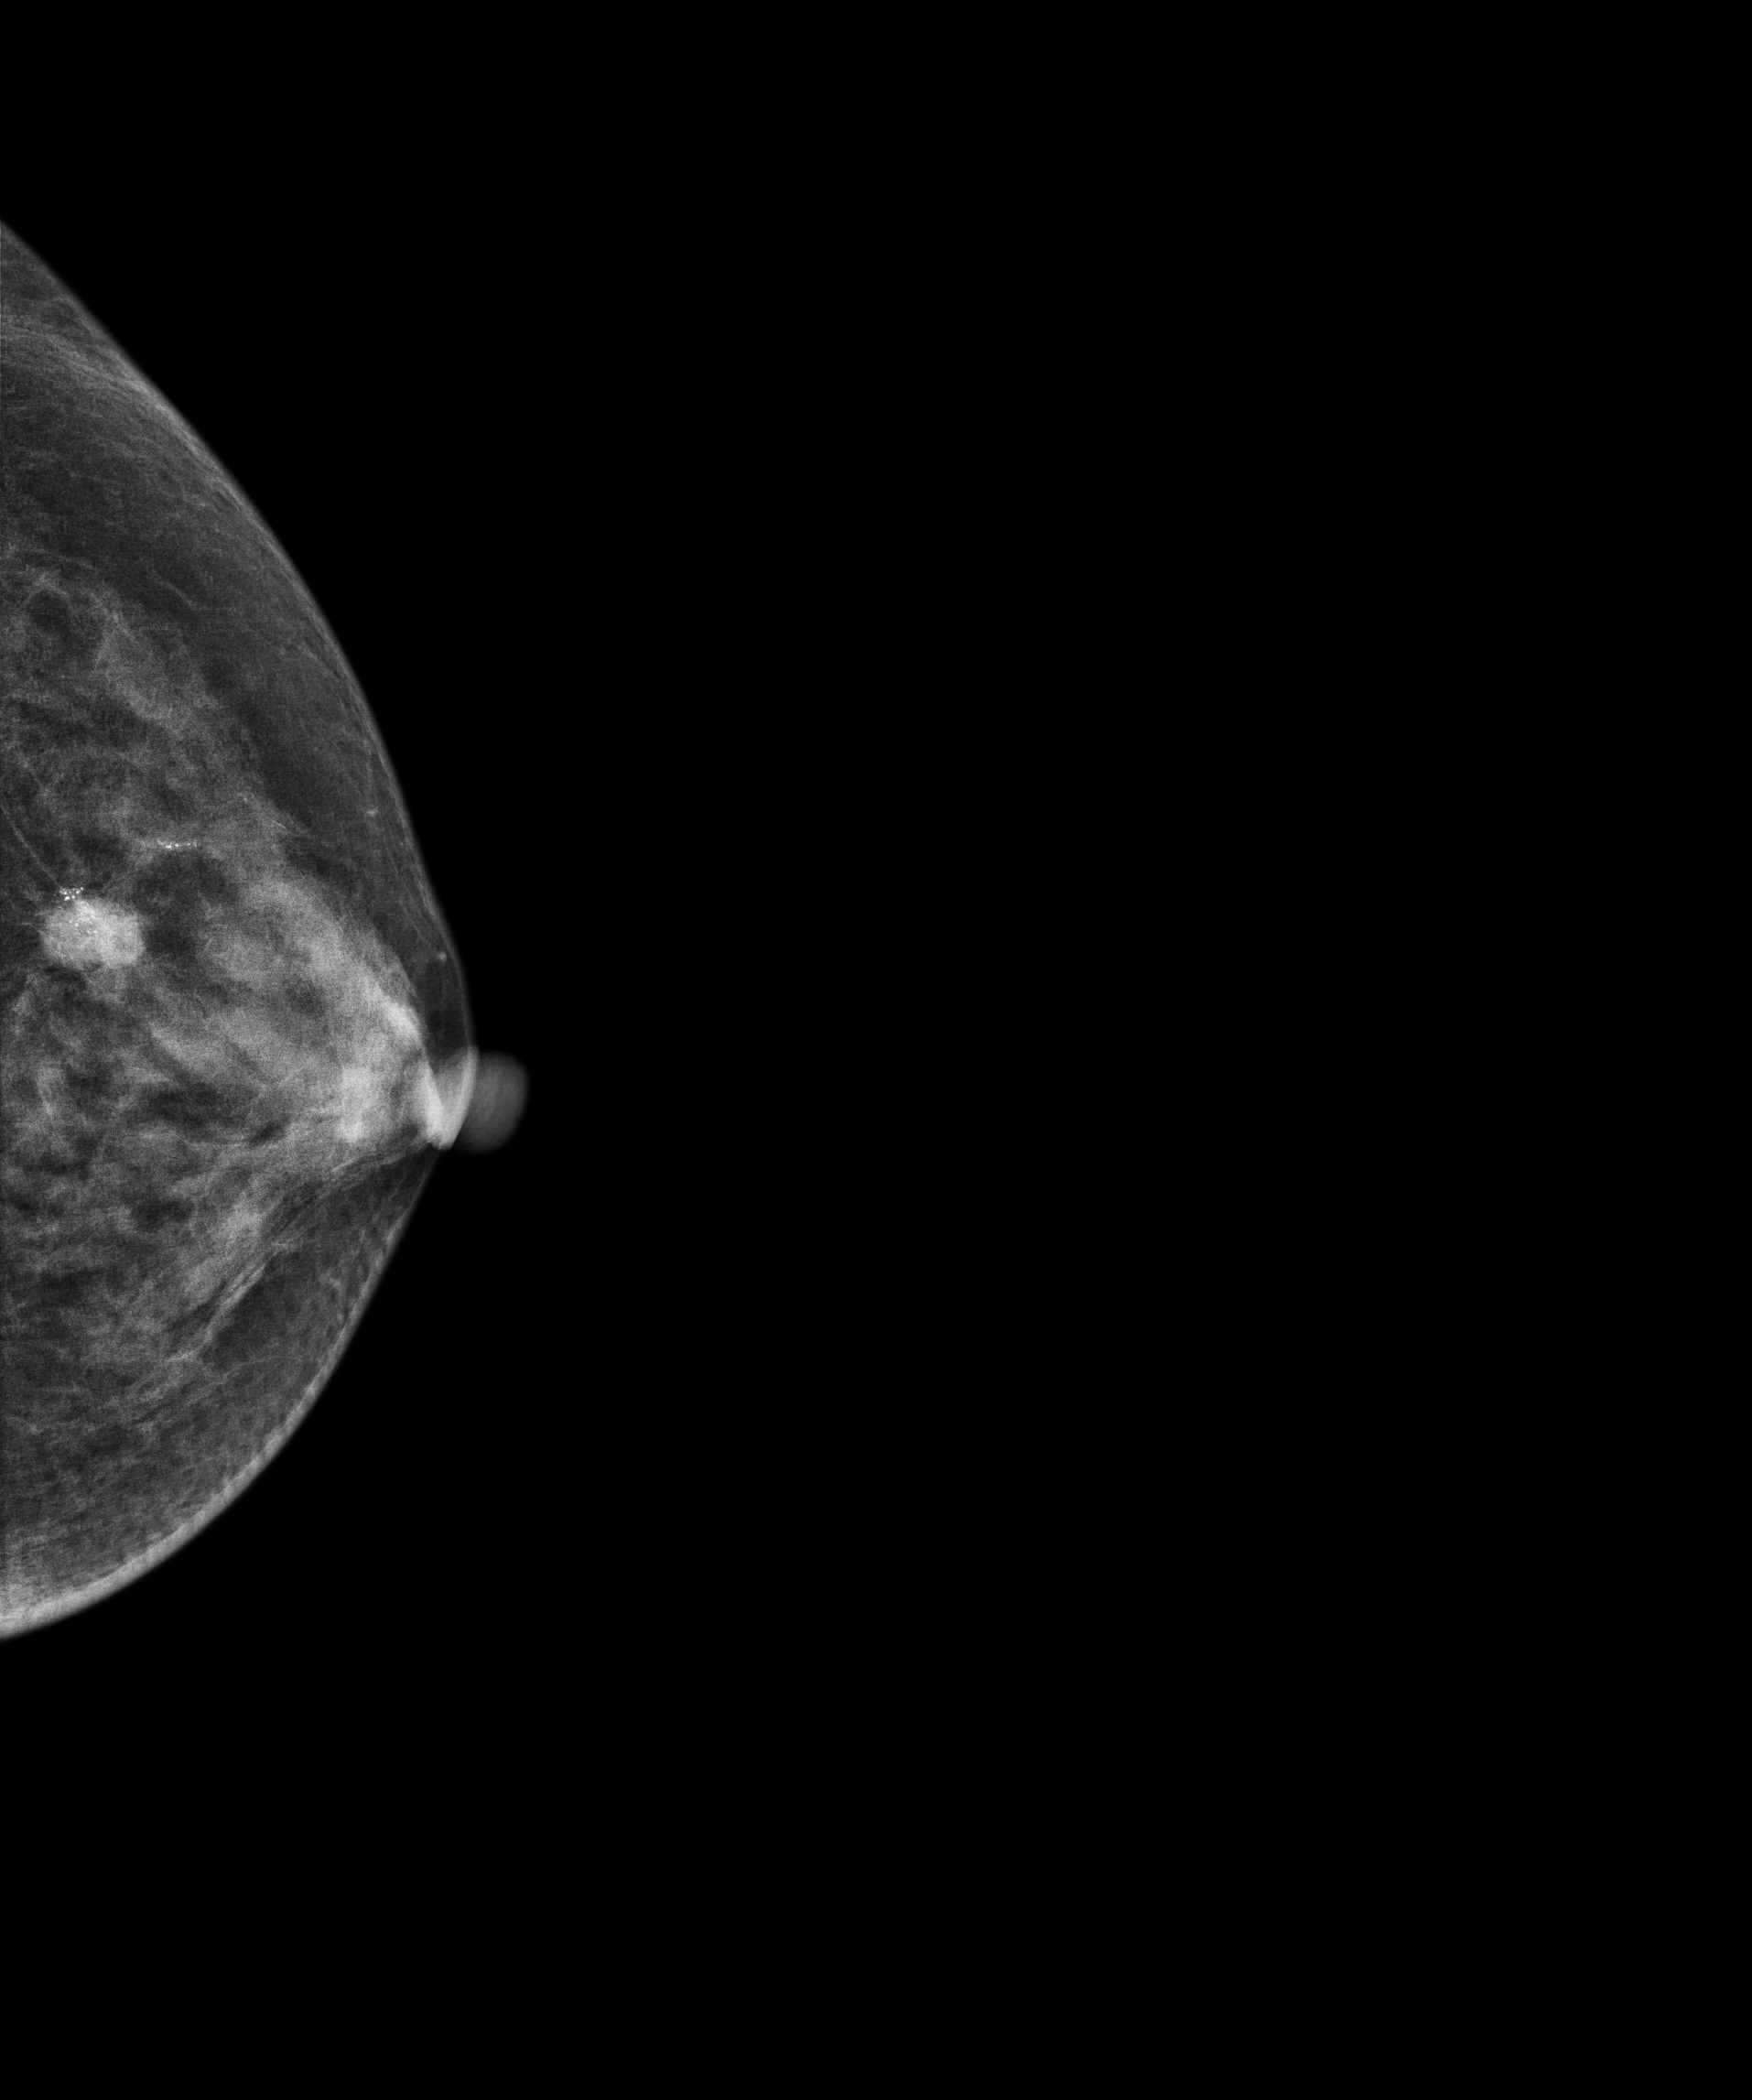
Mammogram — left CC. 70 y/o patient.
This breast has a mass and calcifications, biopsy-confirmed malignant. Molecular subtype: luminal B.